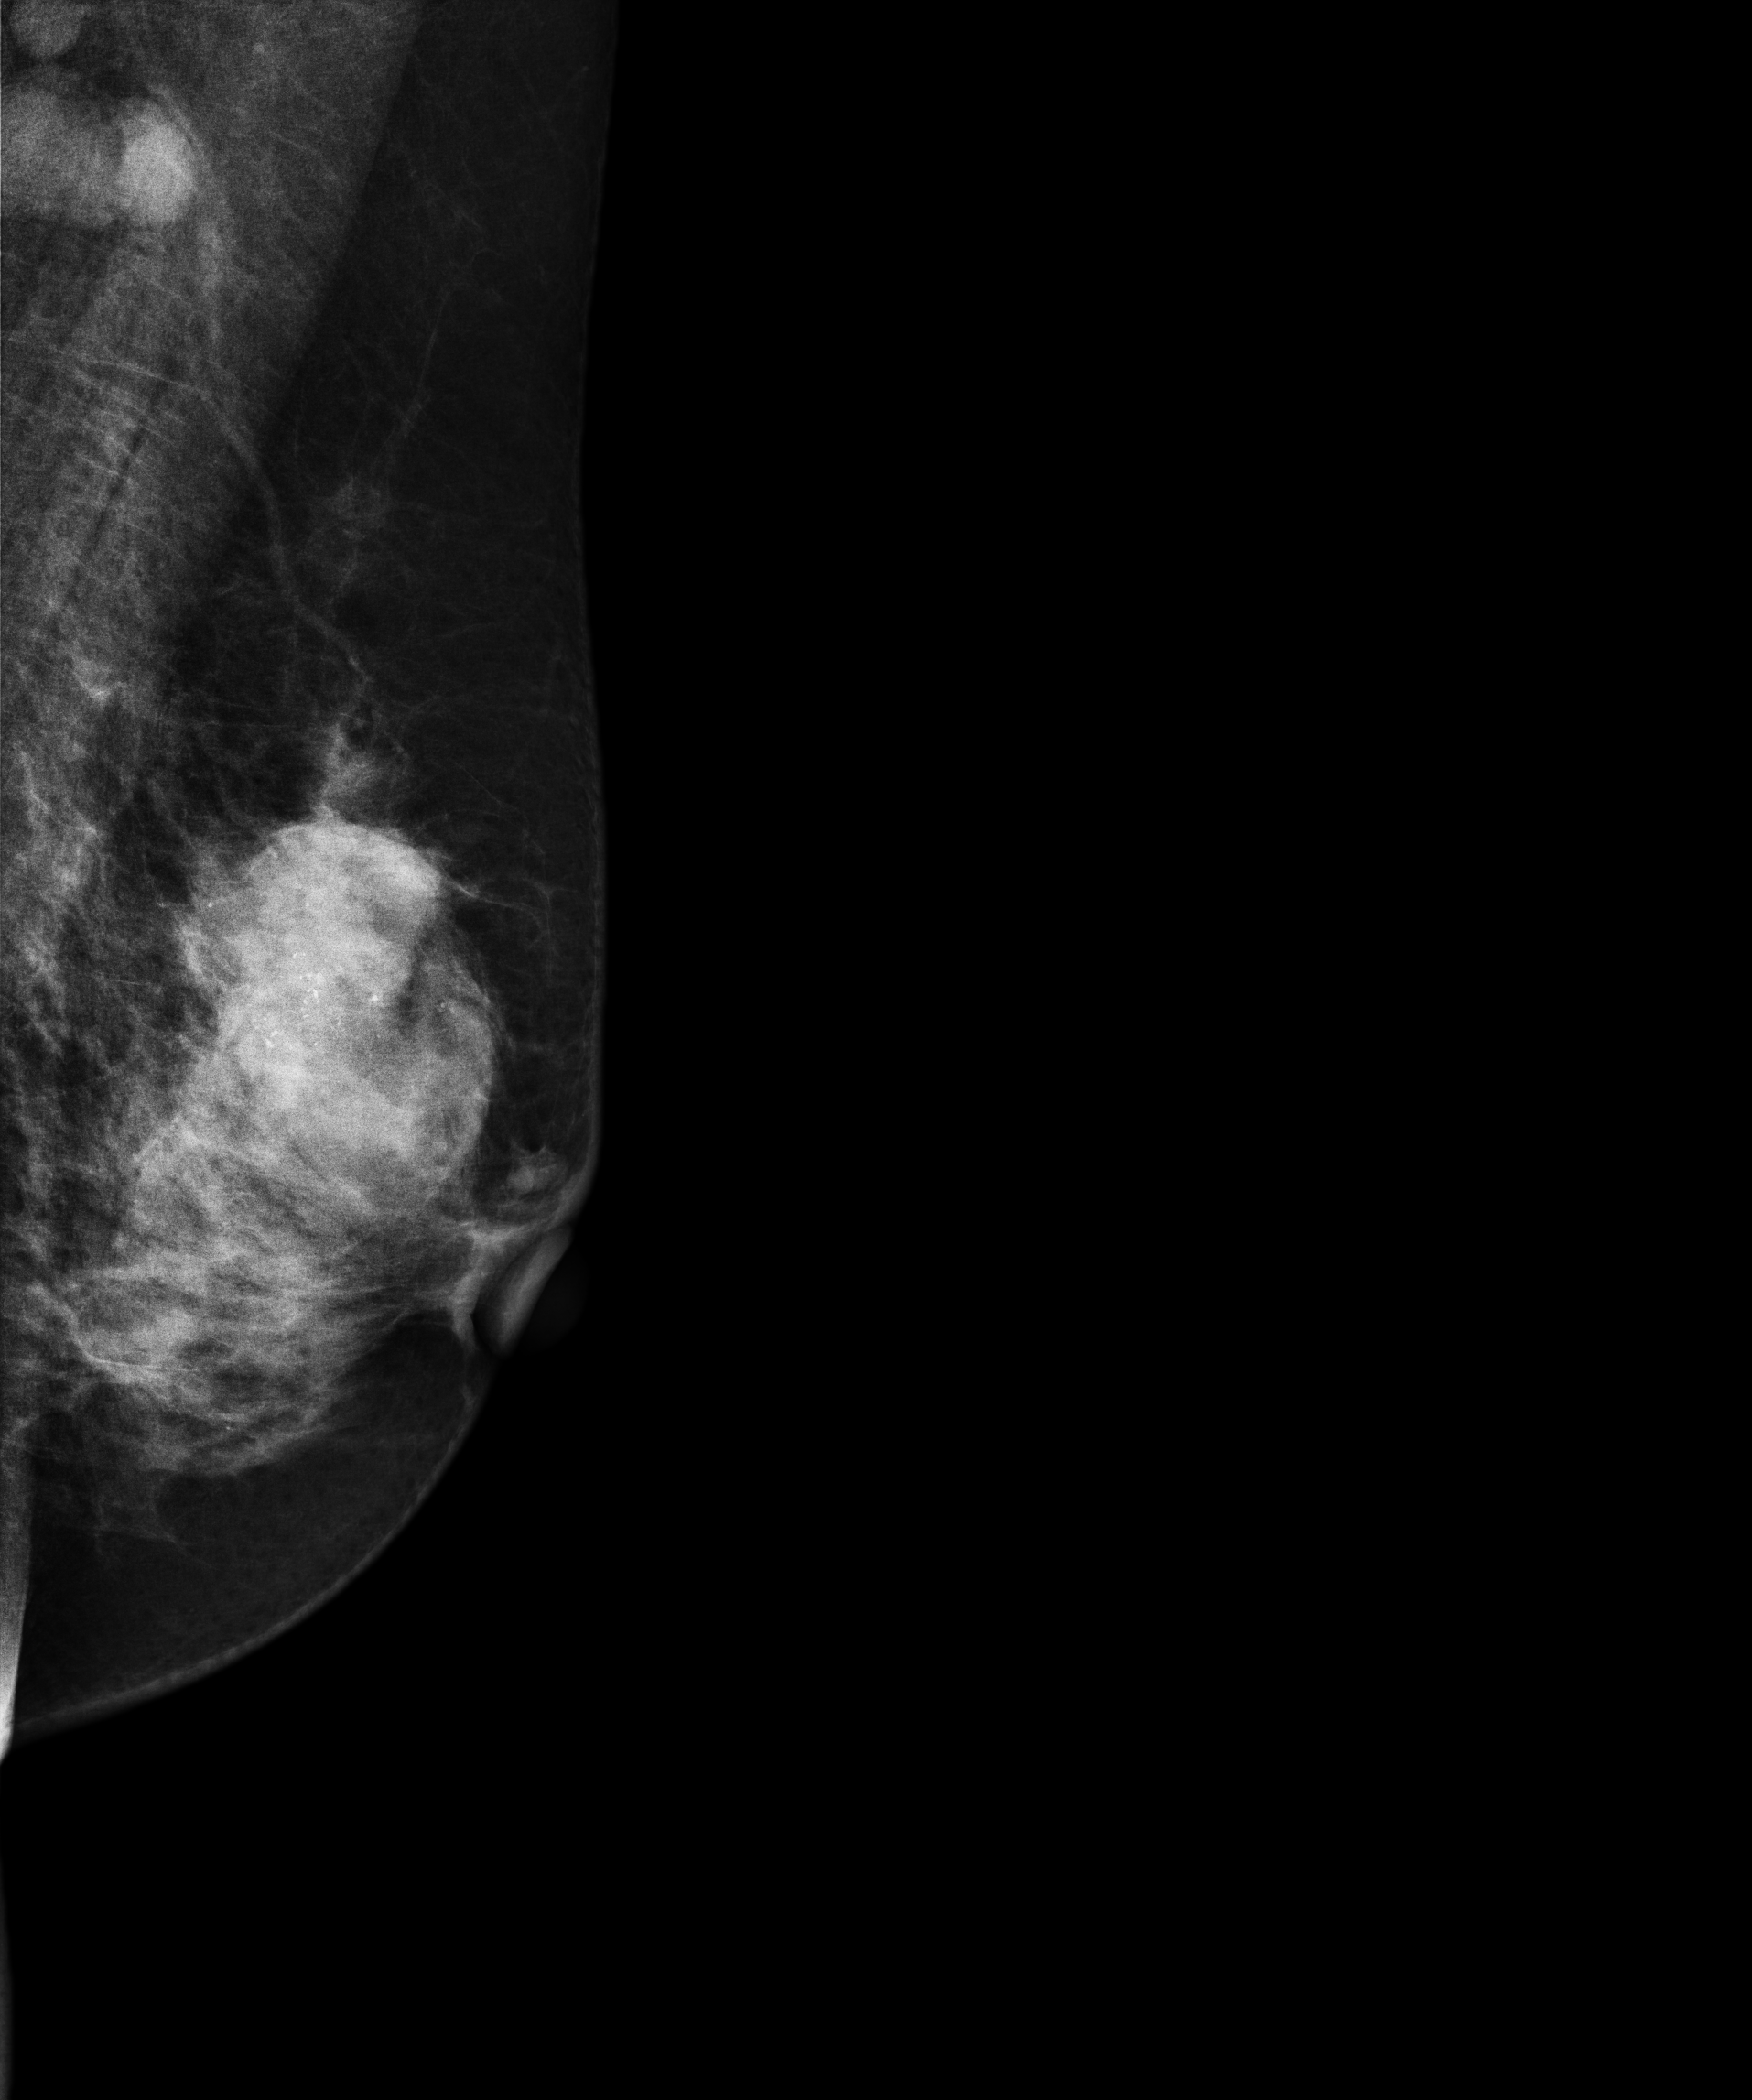
Left-breast mammogram, MLO. Patient age 58.
This breast has a mass and calcifications, biopsy-confirmed malignant.